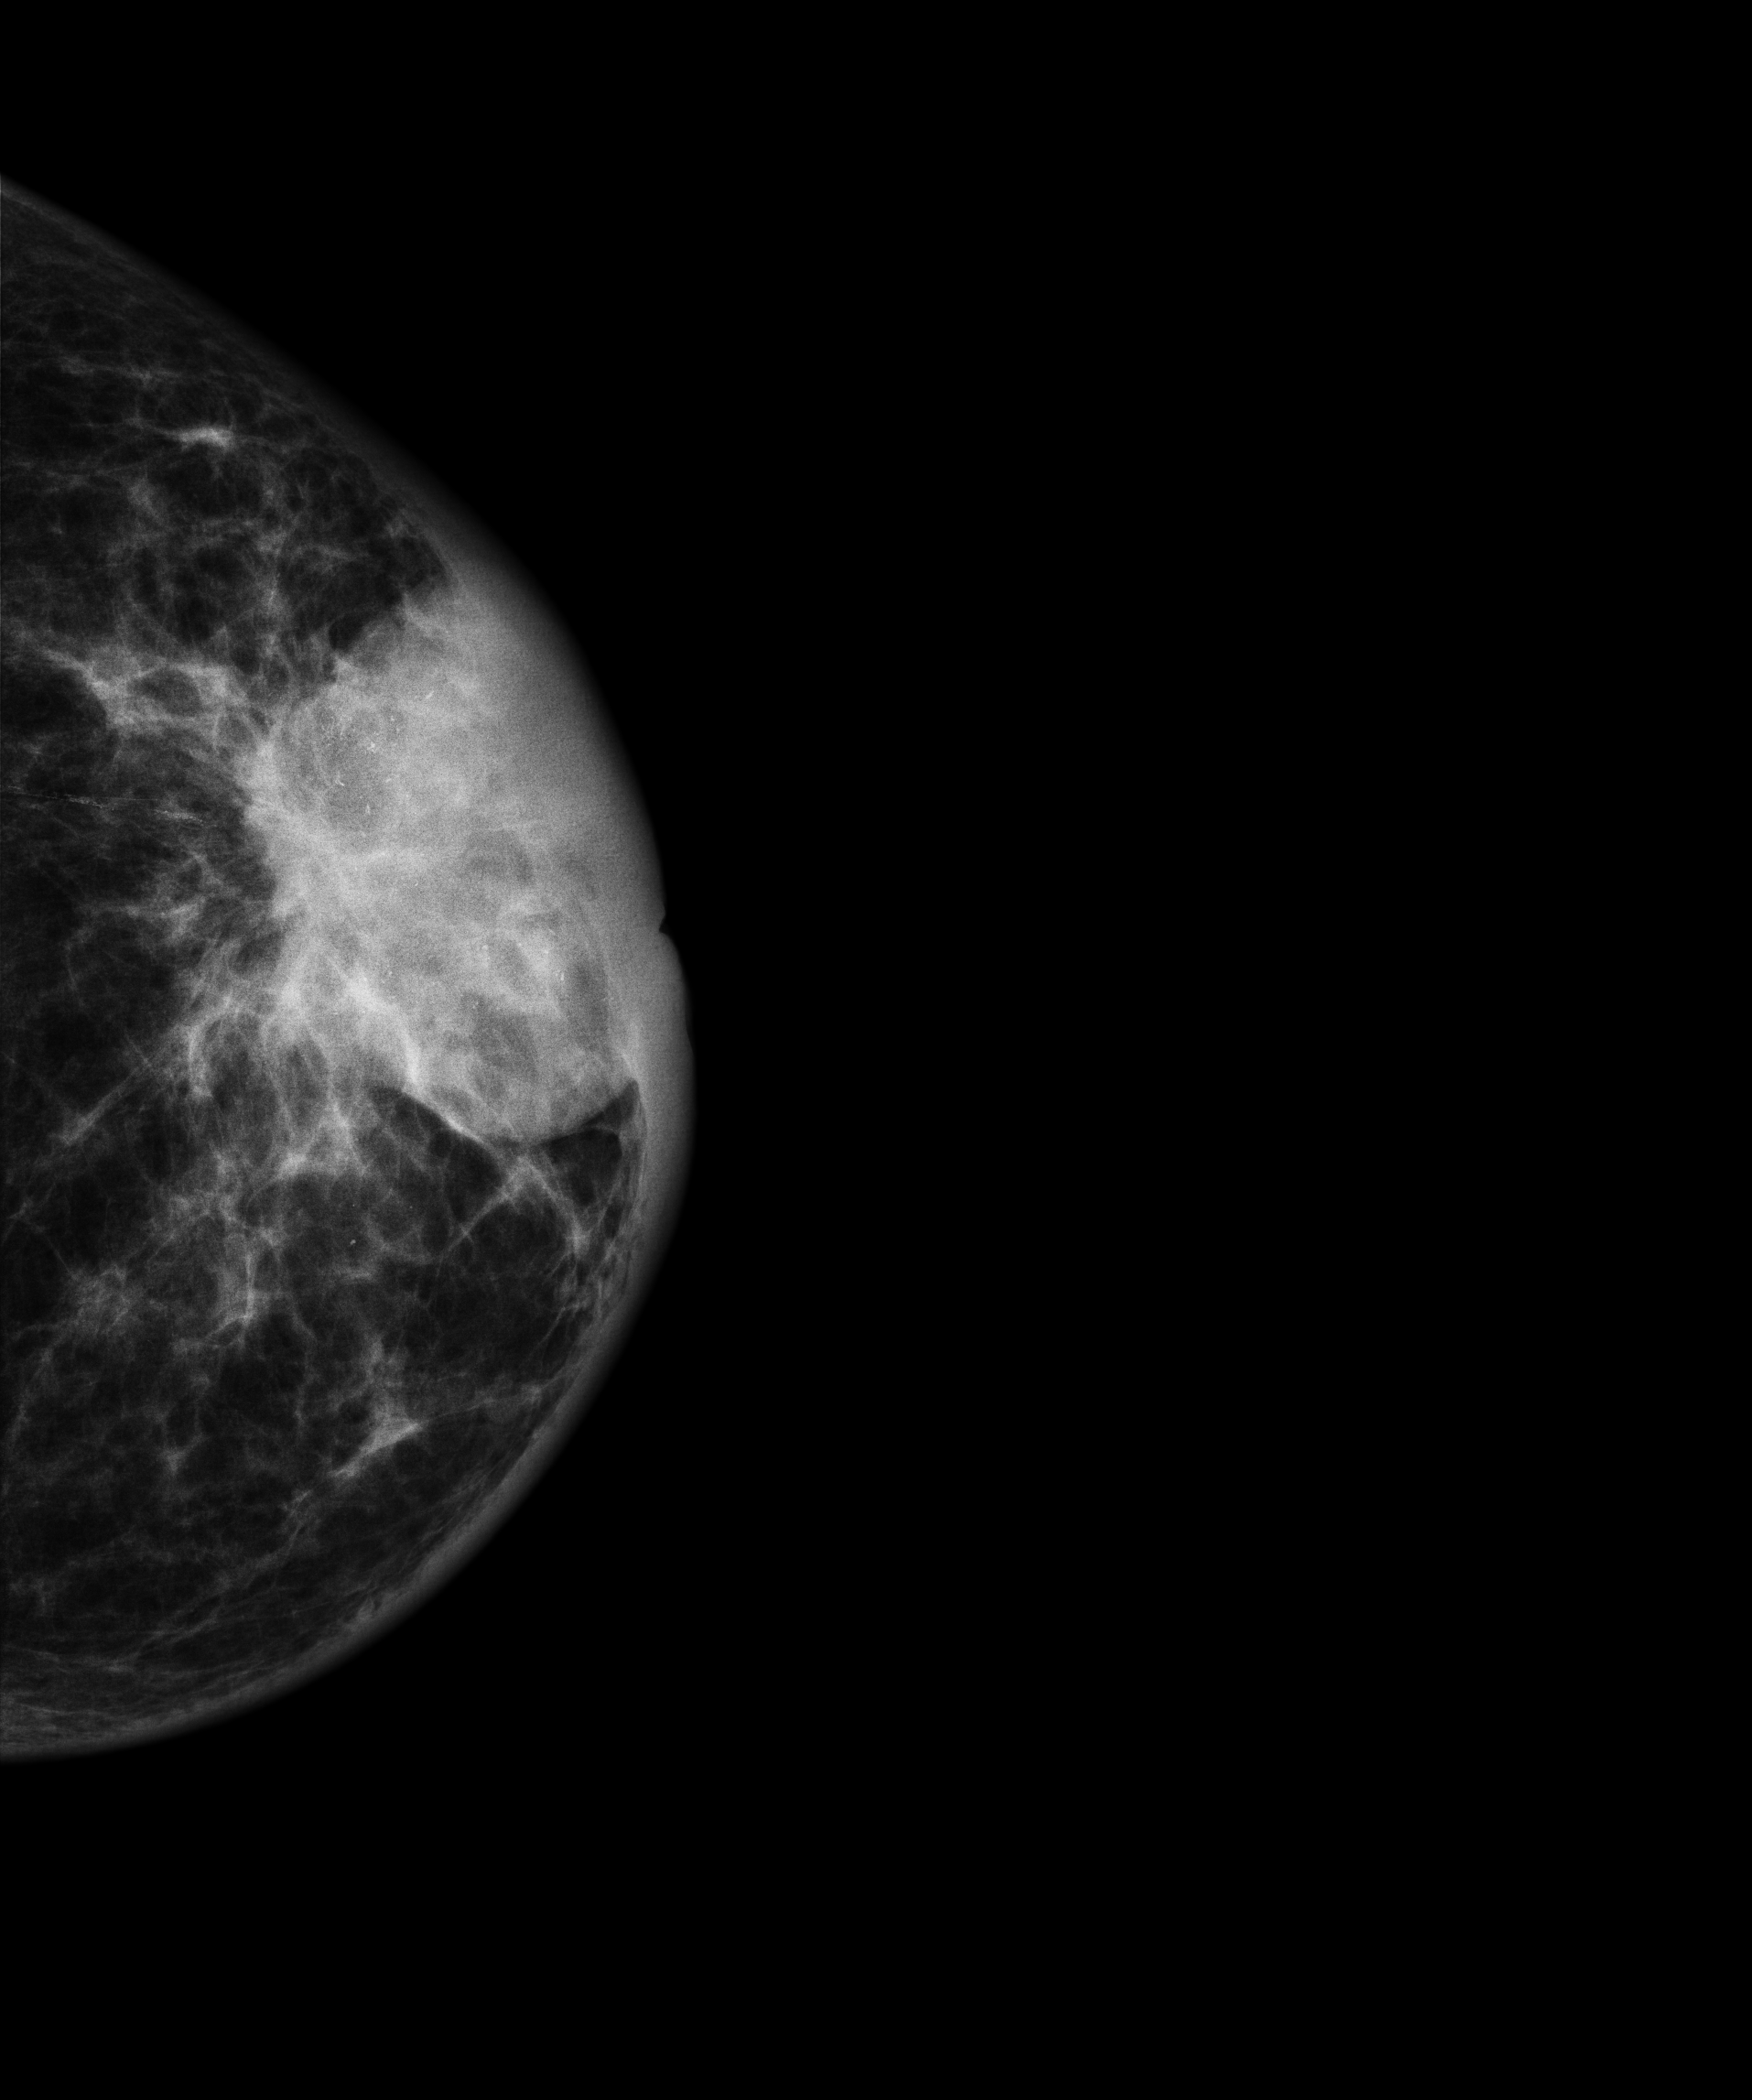
CC mammogram of the left breast. 60 y/o patient.
This breast has a mass and calcifications, histologically confirmed malignant. Molecular subtype: HER2-enriched.